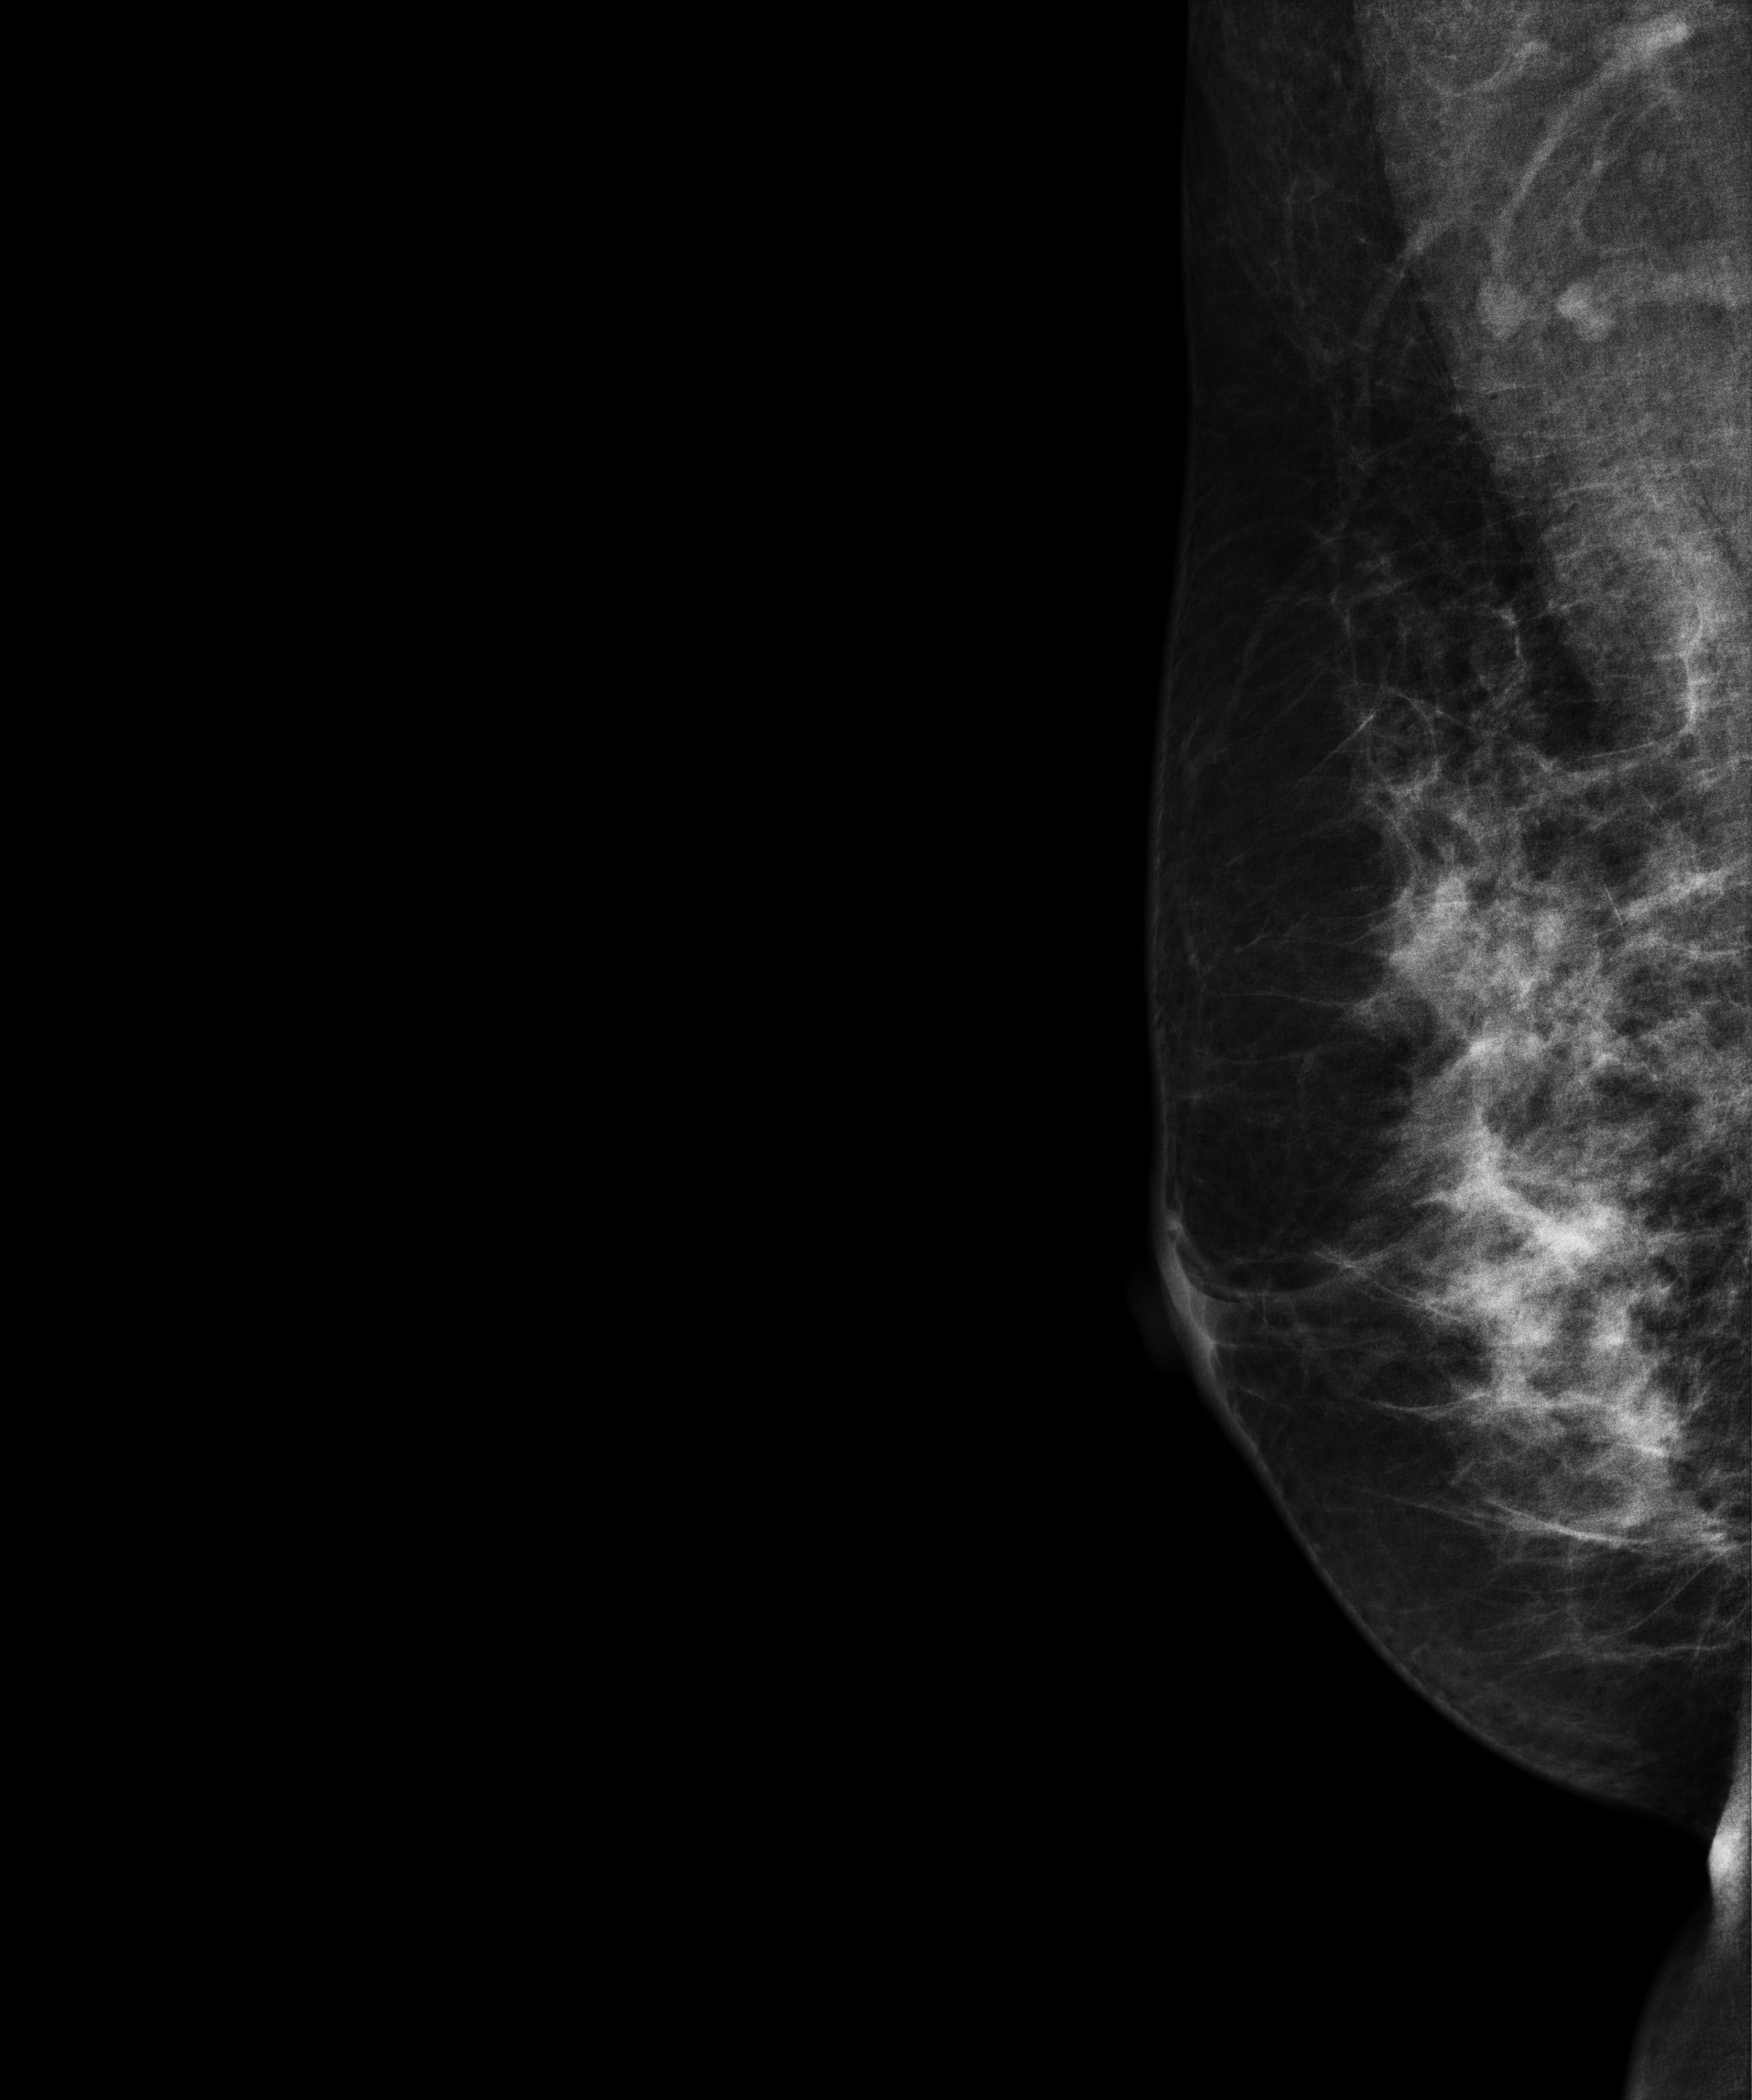
Mammogram, right breast, MLO view. 54 y/o patient.
Contralateral breast — no documented abnormality on this side.